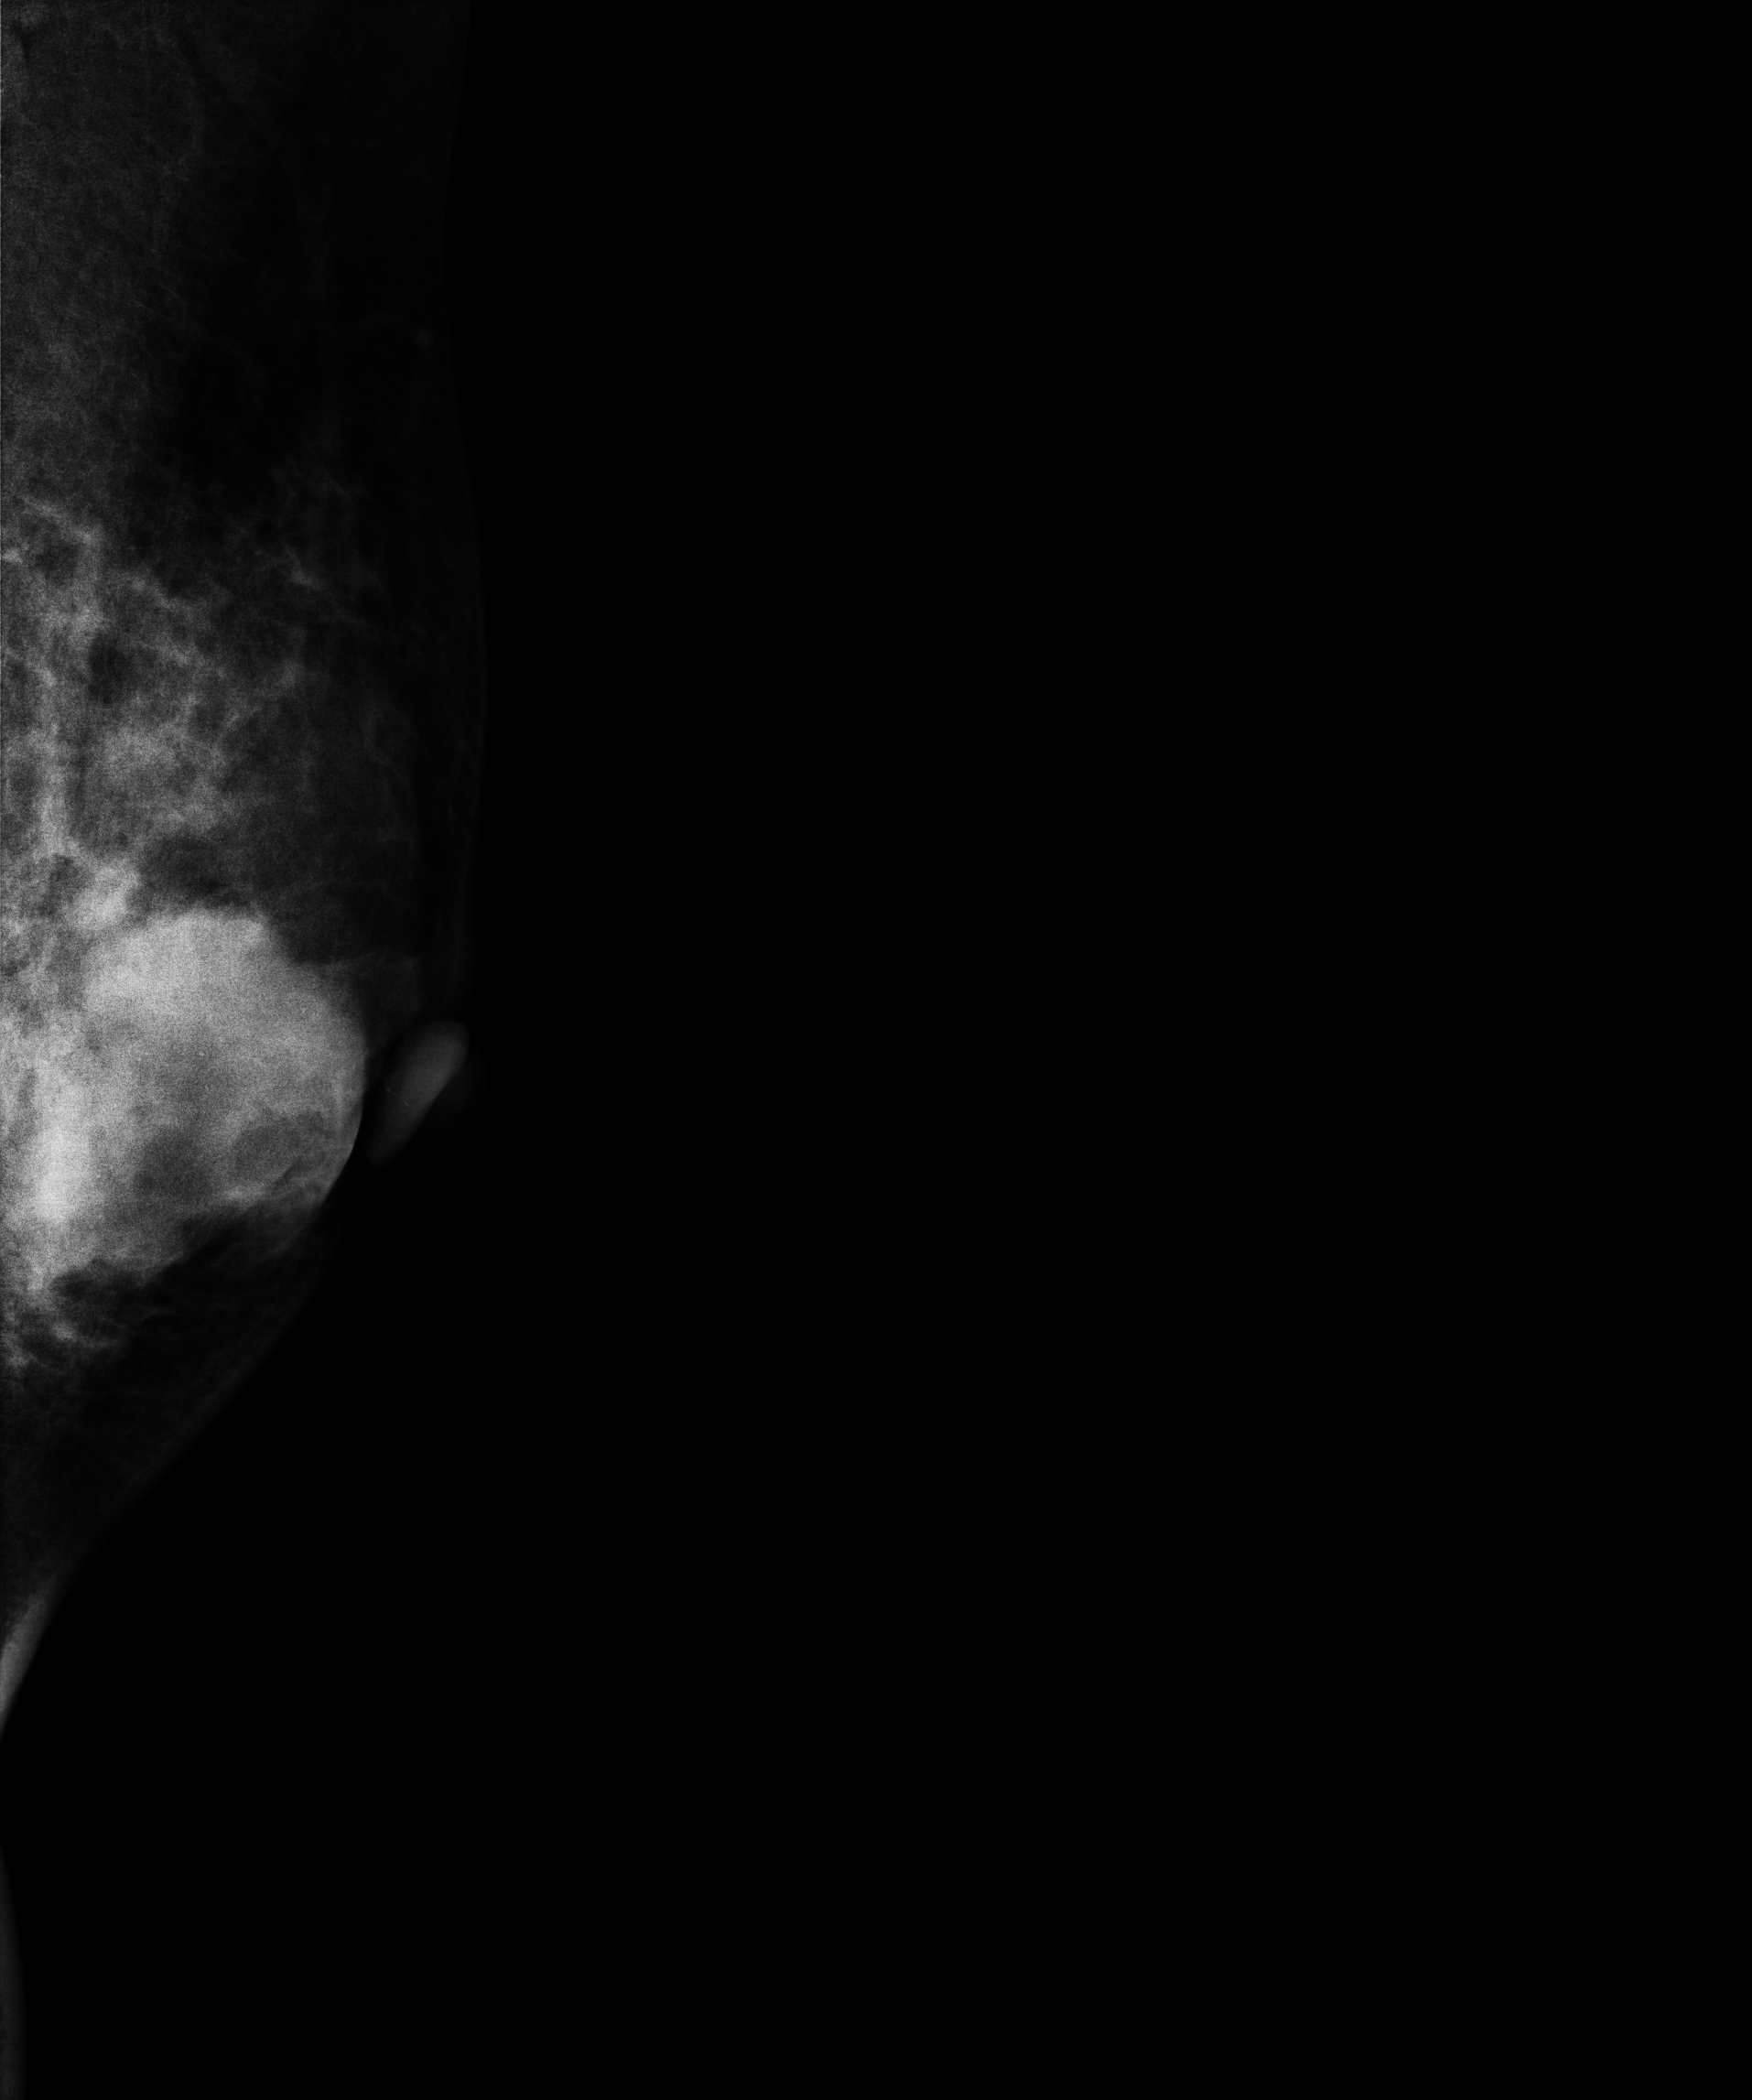
Mammogram, left breast, medio-lateral oblique view. 30-year-old patient.
This breast has a mass, biopsy-confirmed malignant. Molecular subtype: HER2-enriched.